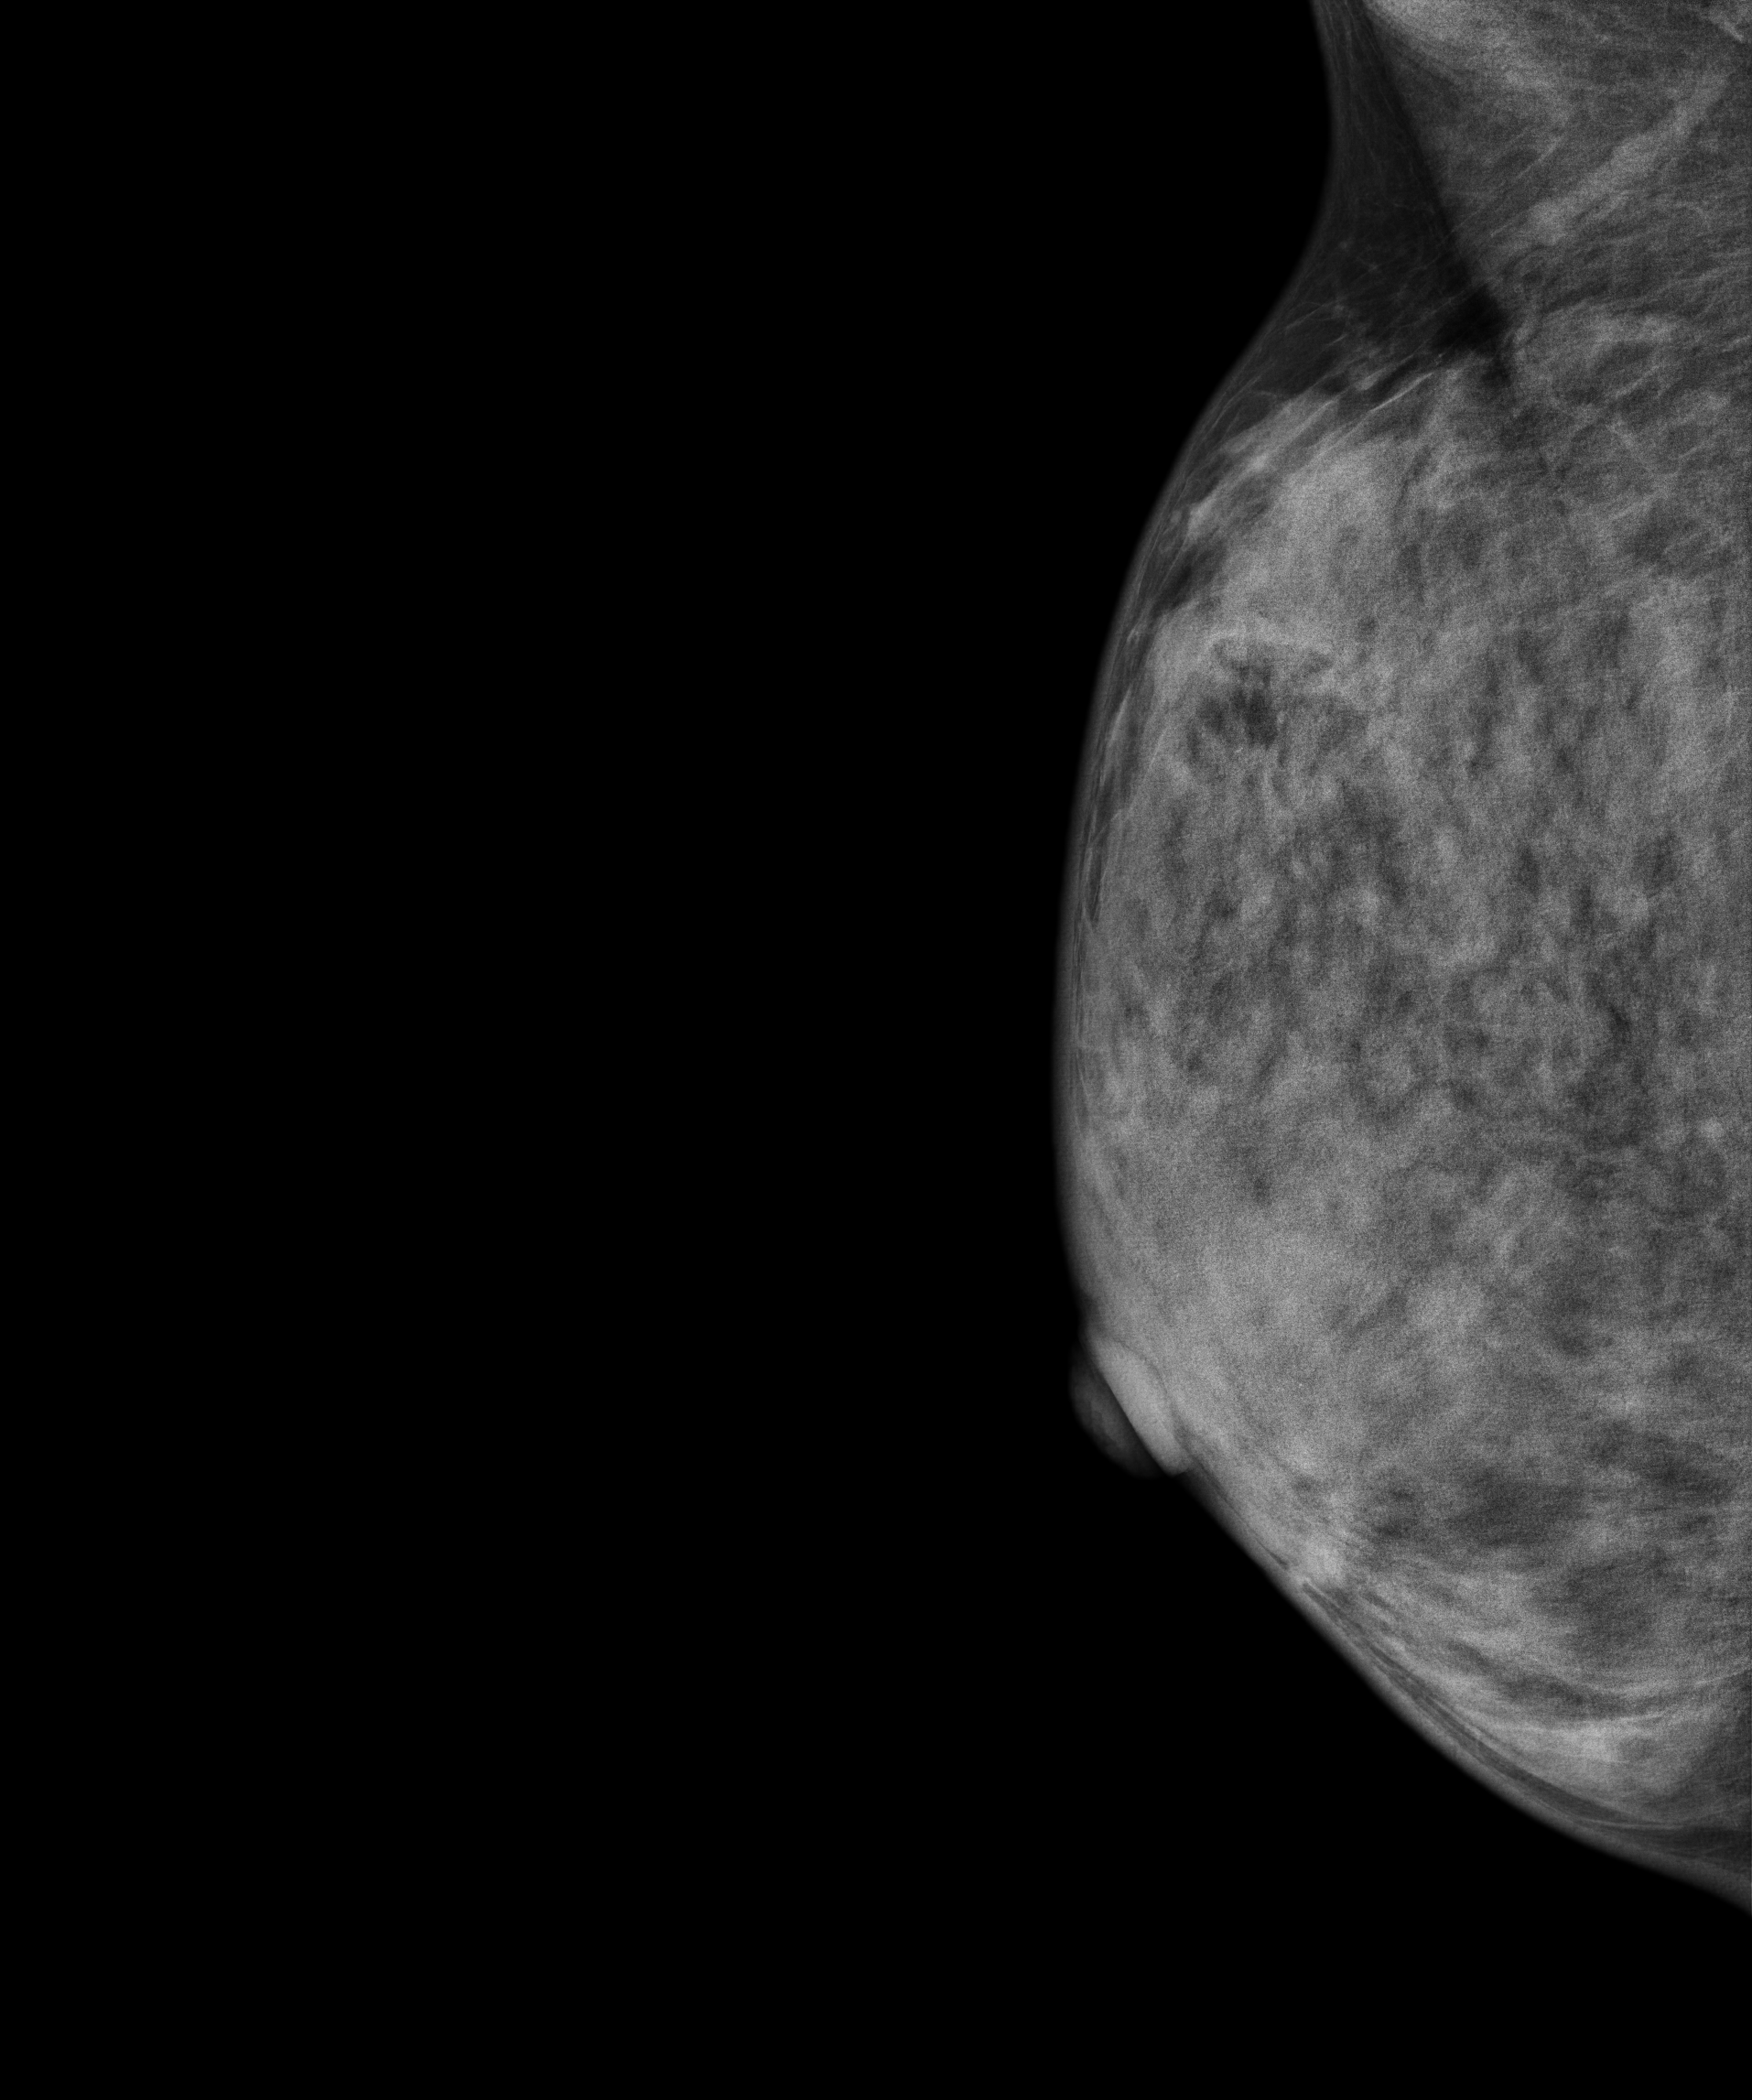
Medio-lateral oblique mammogram of the right breast. 34-year-old patient.
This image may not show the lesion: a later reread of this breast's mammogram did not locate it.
This breast has a mass, biopsy-confirmed malignant.